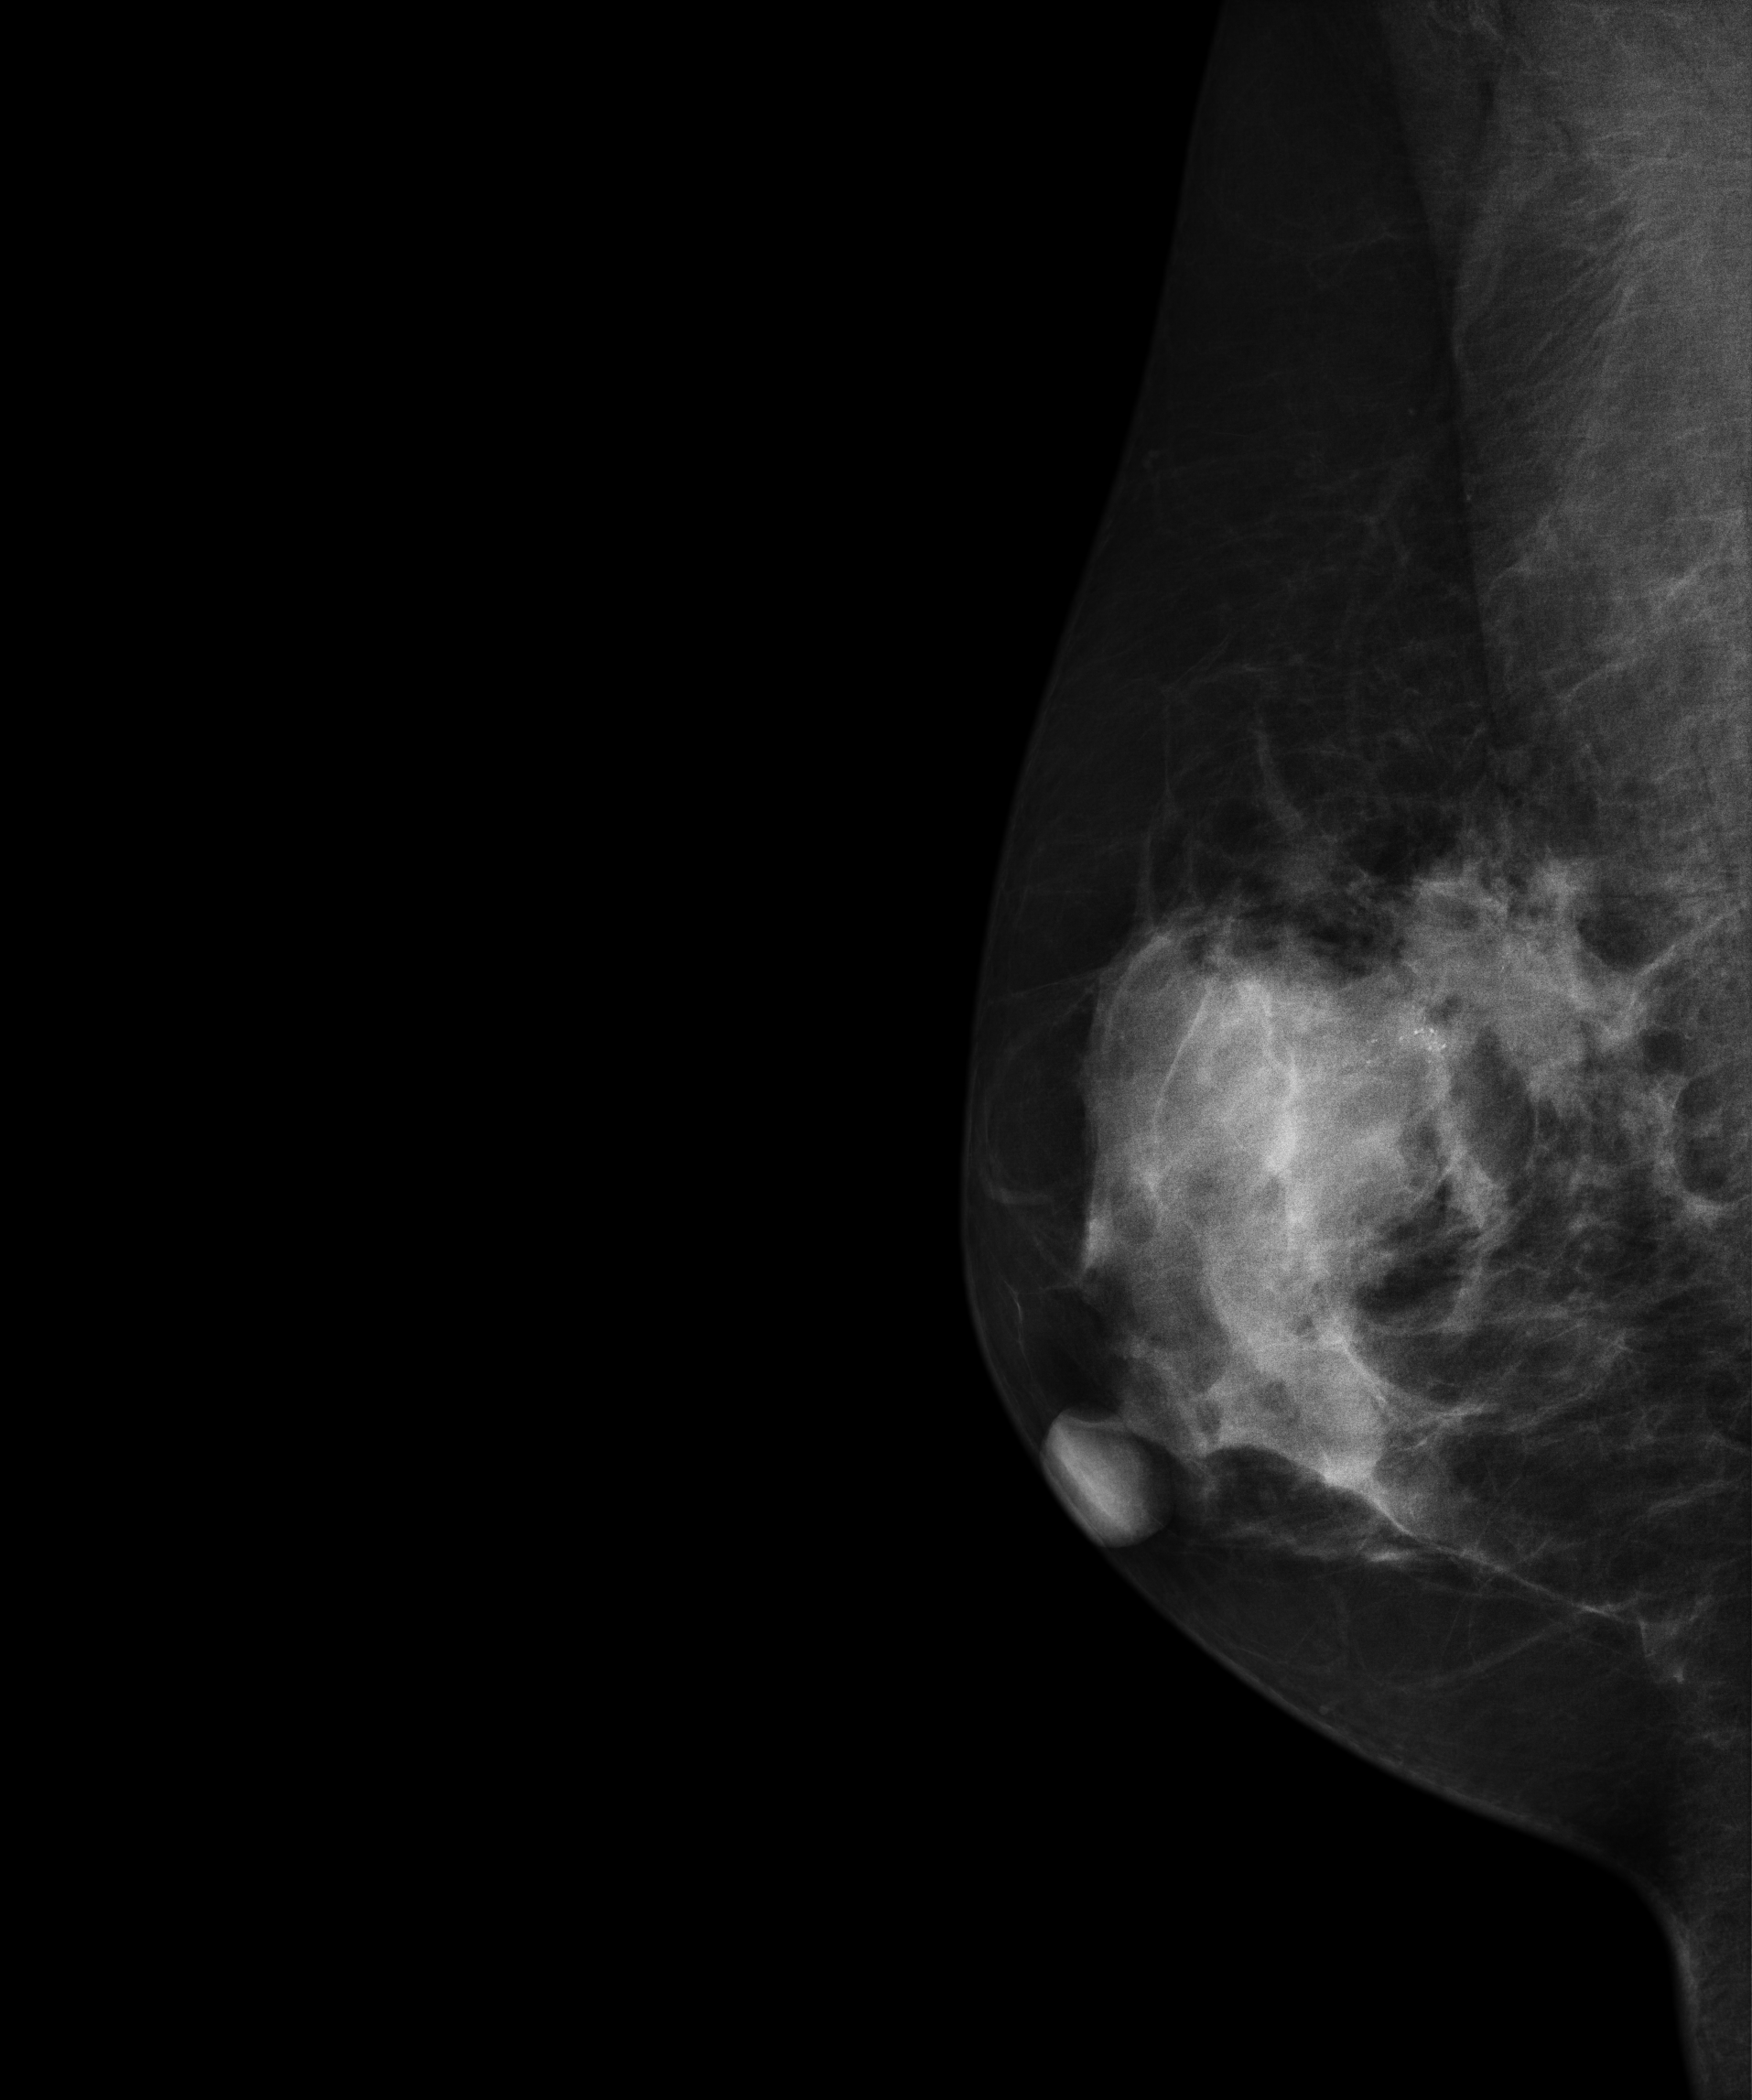
Medio-lateral oblique mammogram of the right breast. Patient age 42.
This breast has calcifications, pathology-confirmed malignant.